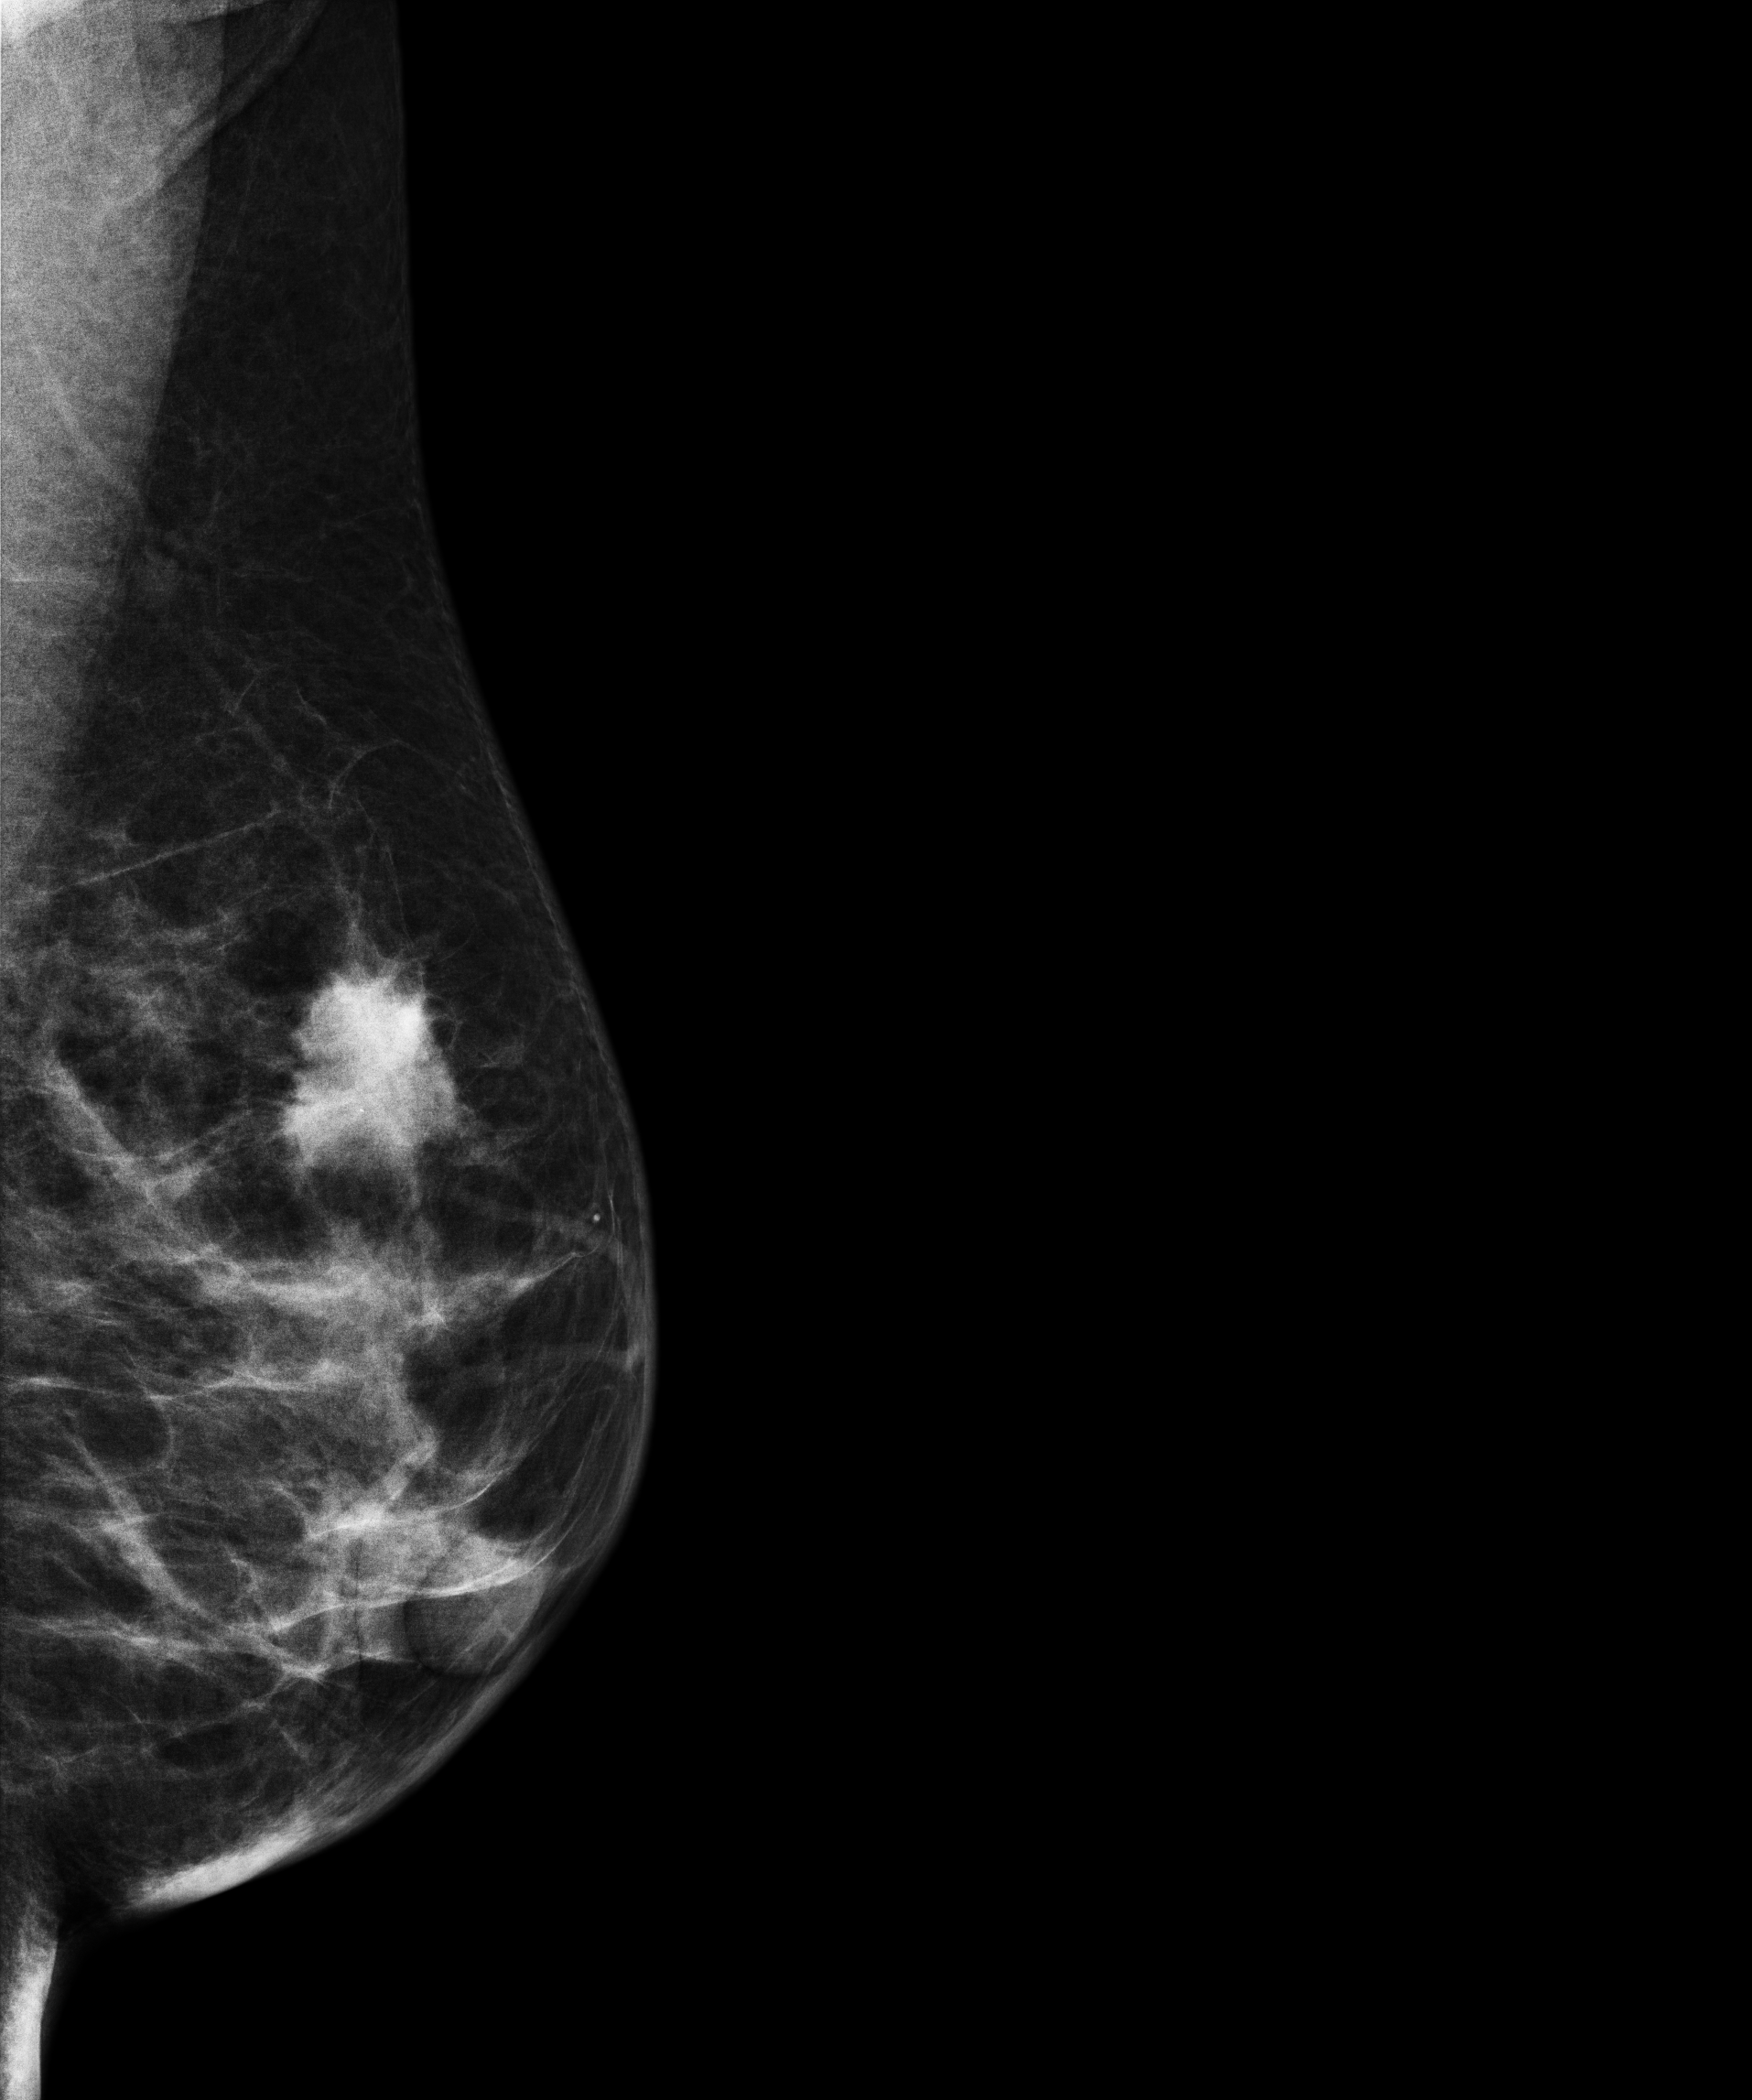
Digital mammography. Left breast, MLO projection. 41 y/o patient.
This breast has a mass, biopsy-proven malignant. Molecular subtype: triple-negative.